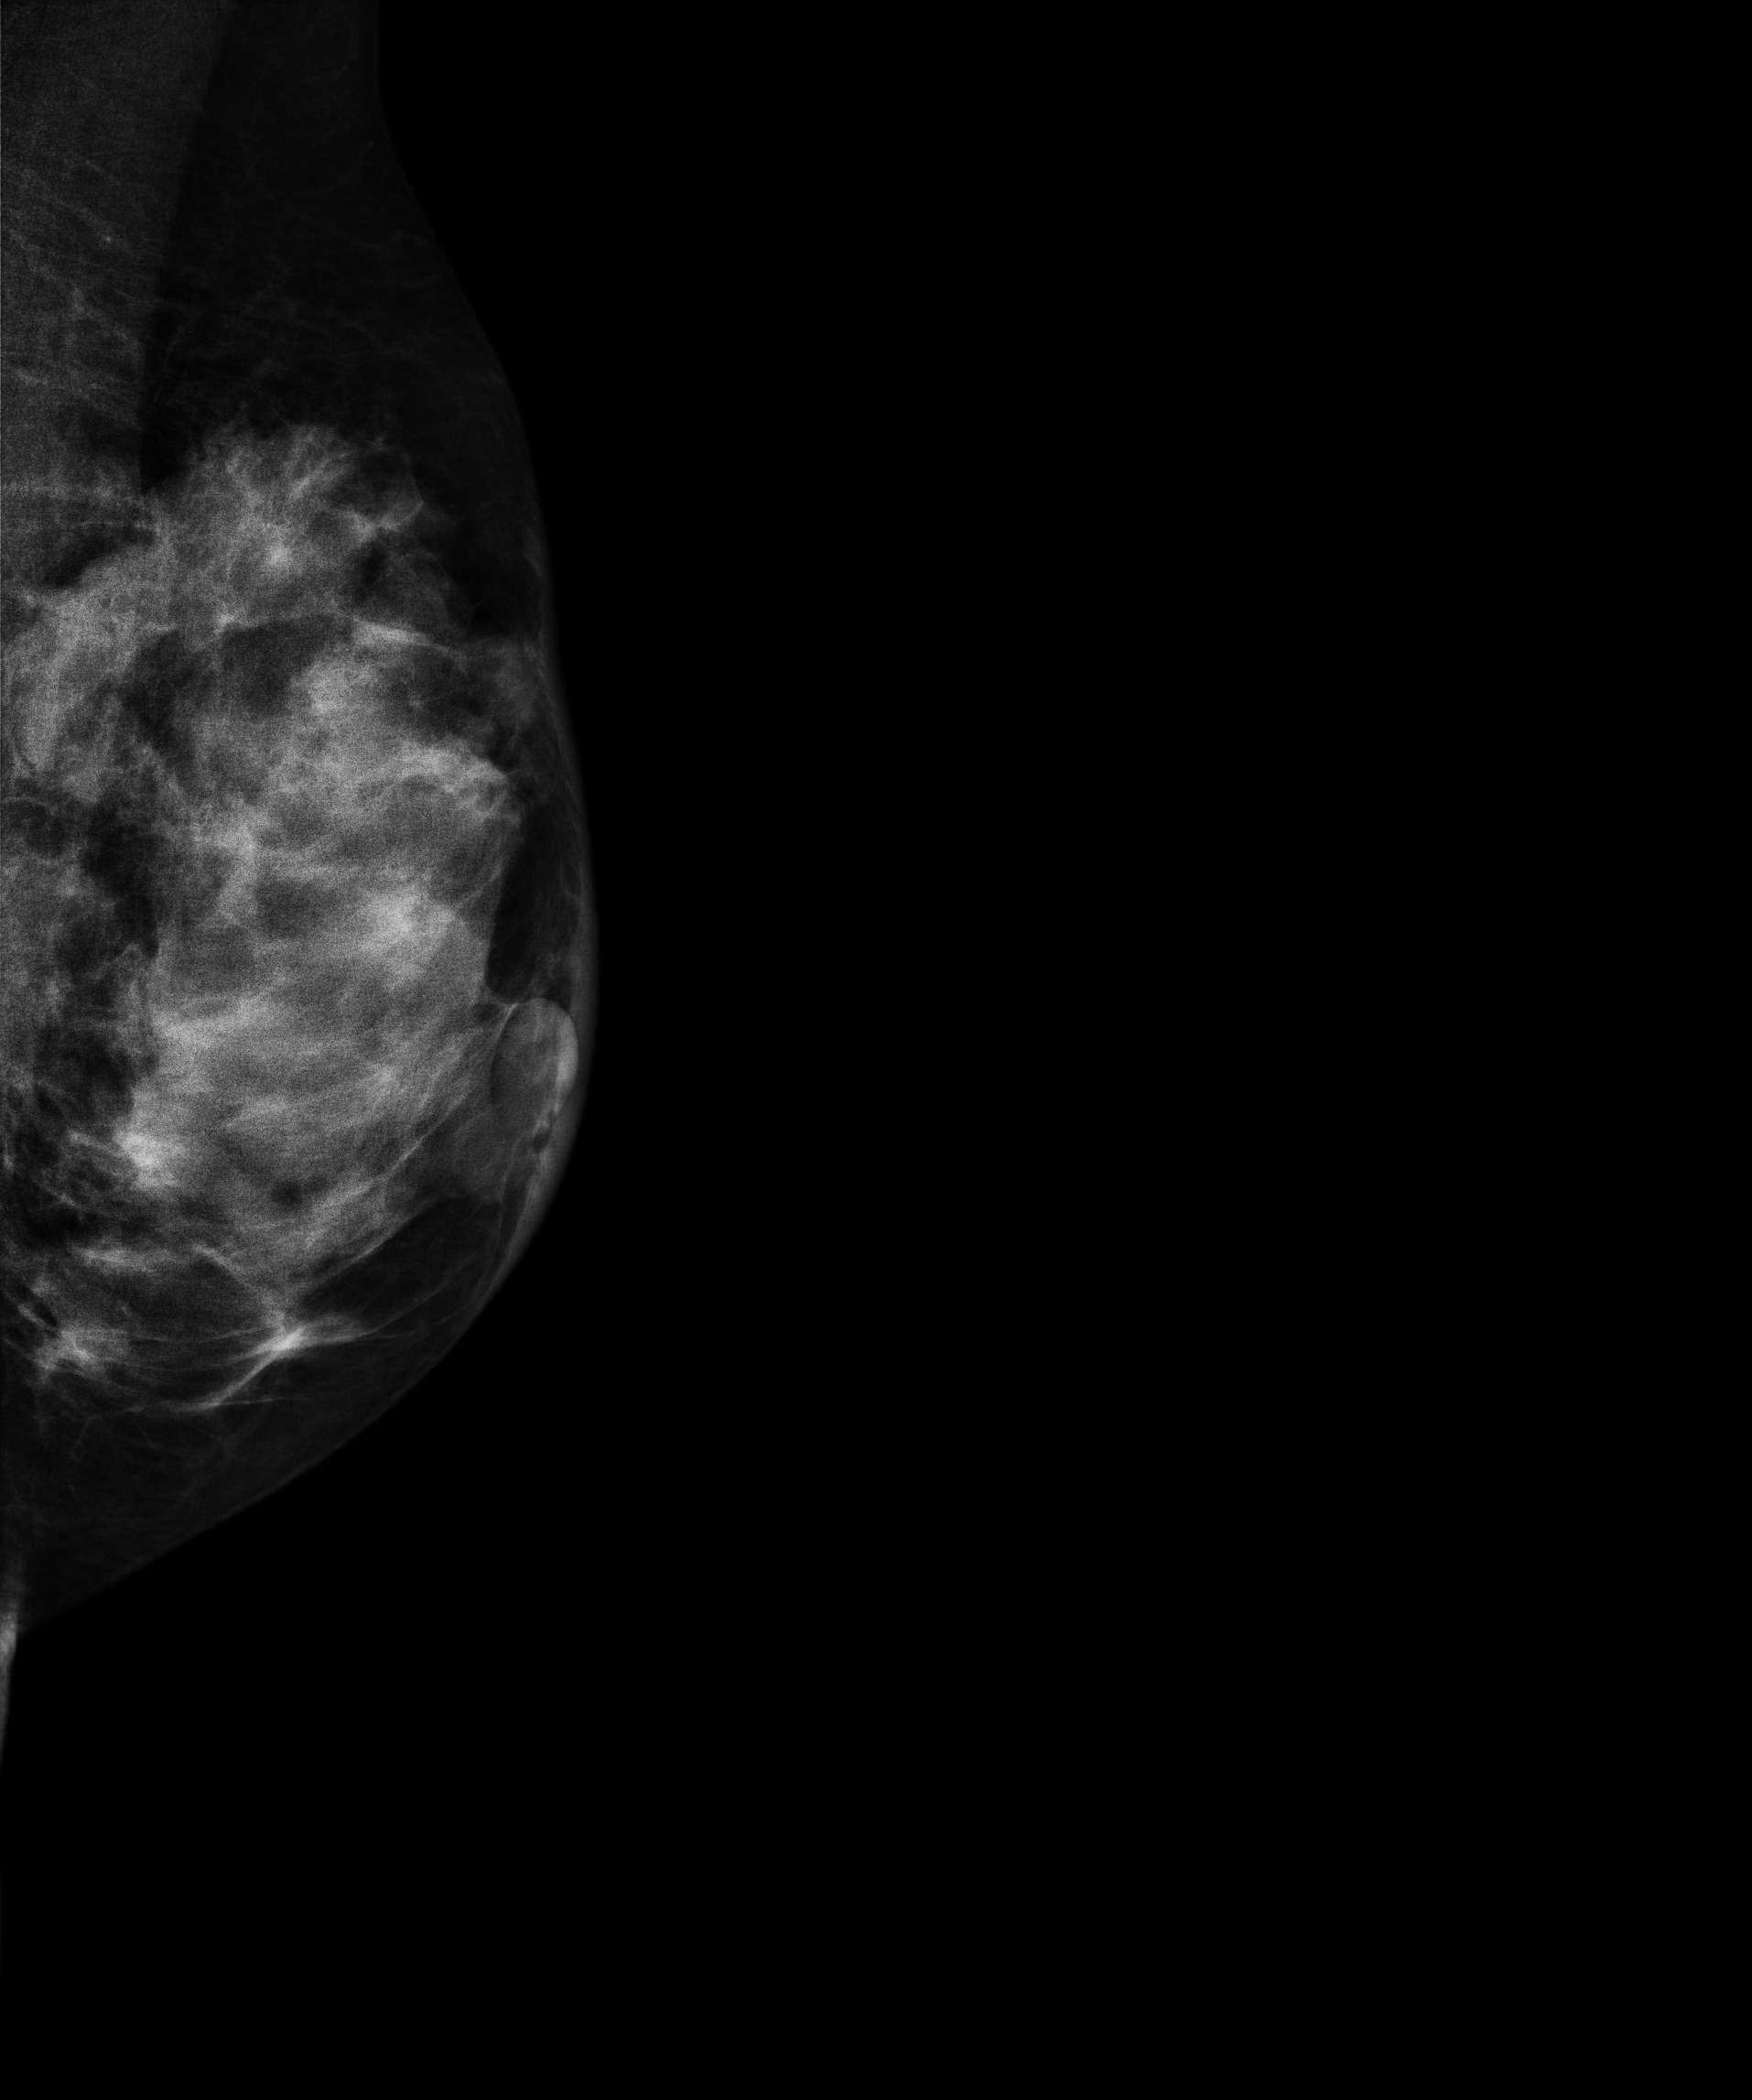
Digital mammography. Left breast, MLO projection. Patient age 40.
This breast has a mass, biopsy-proven malignant.